Mammogram — left CC. 60-year-old patient.
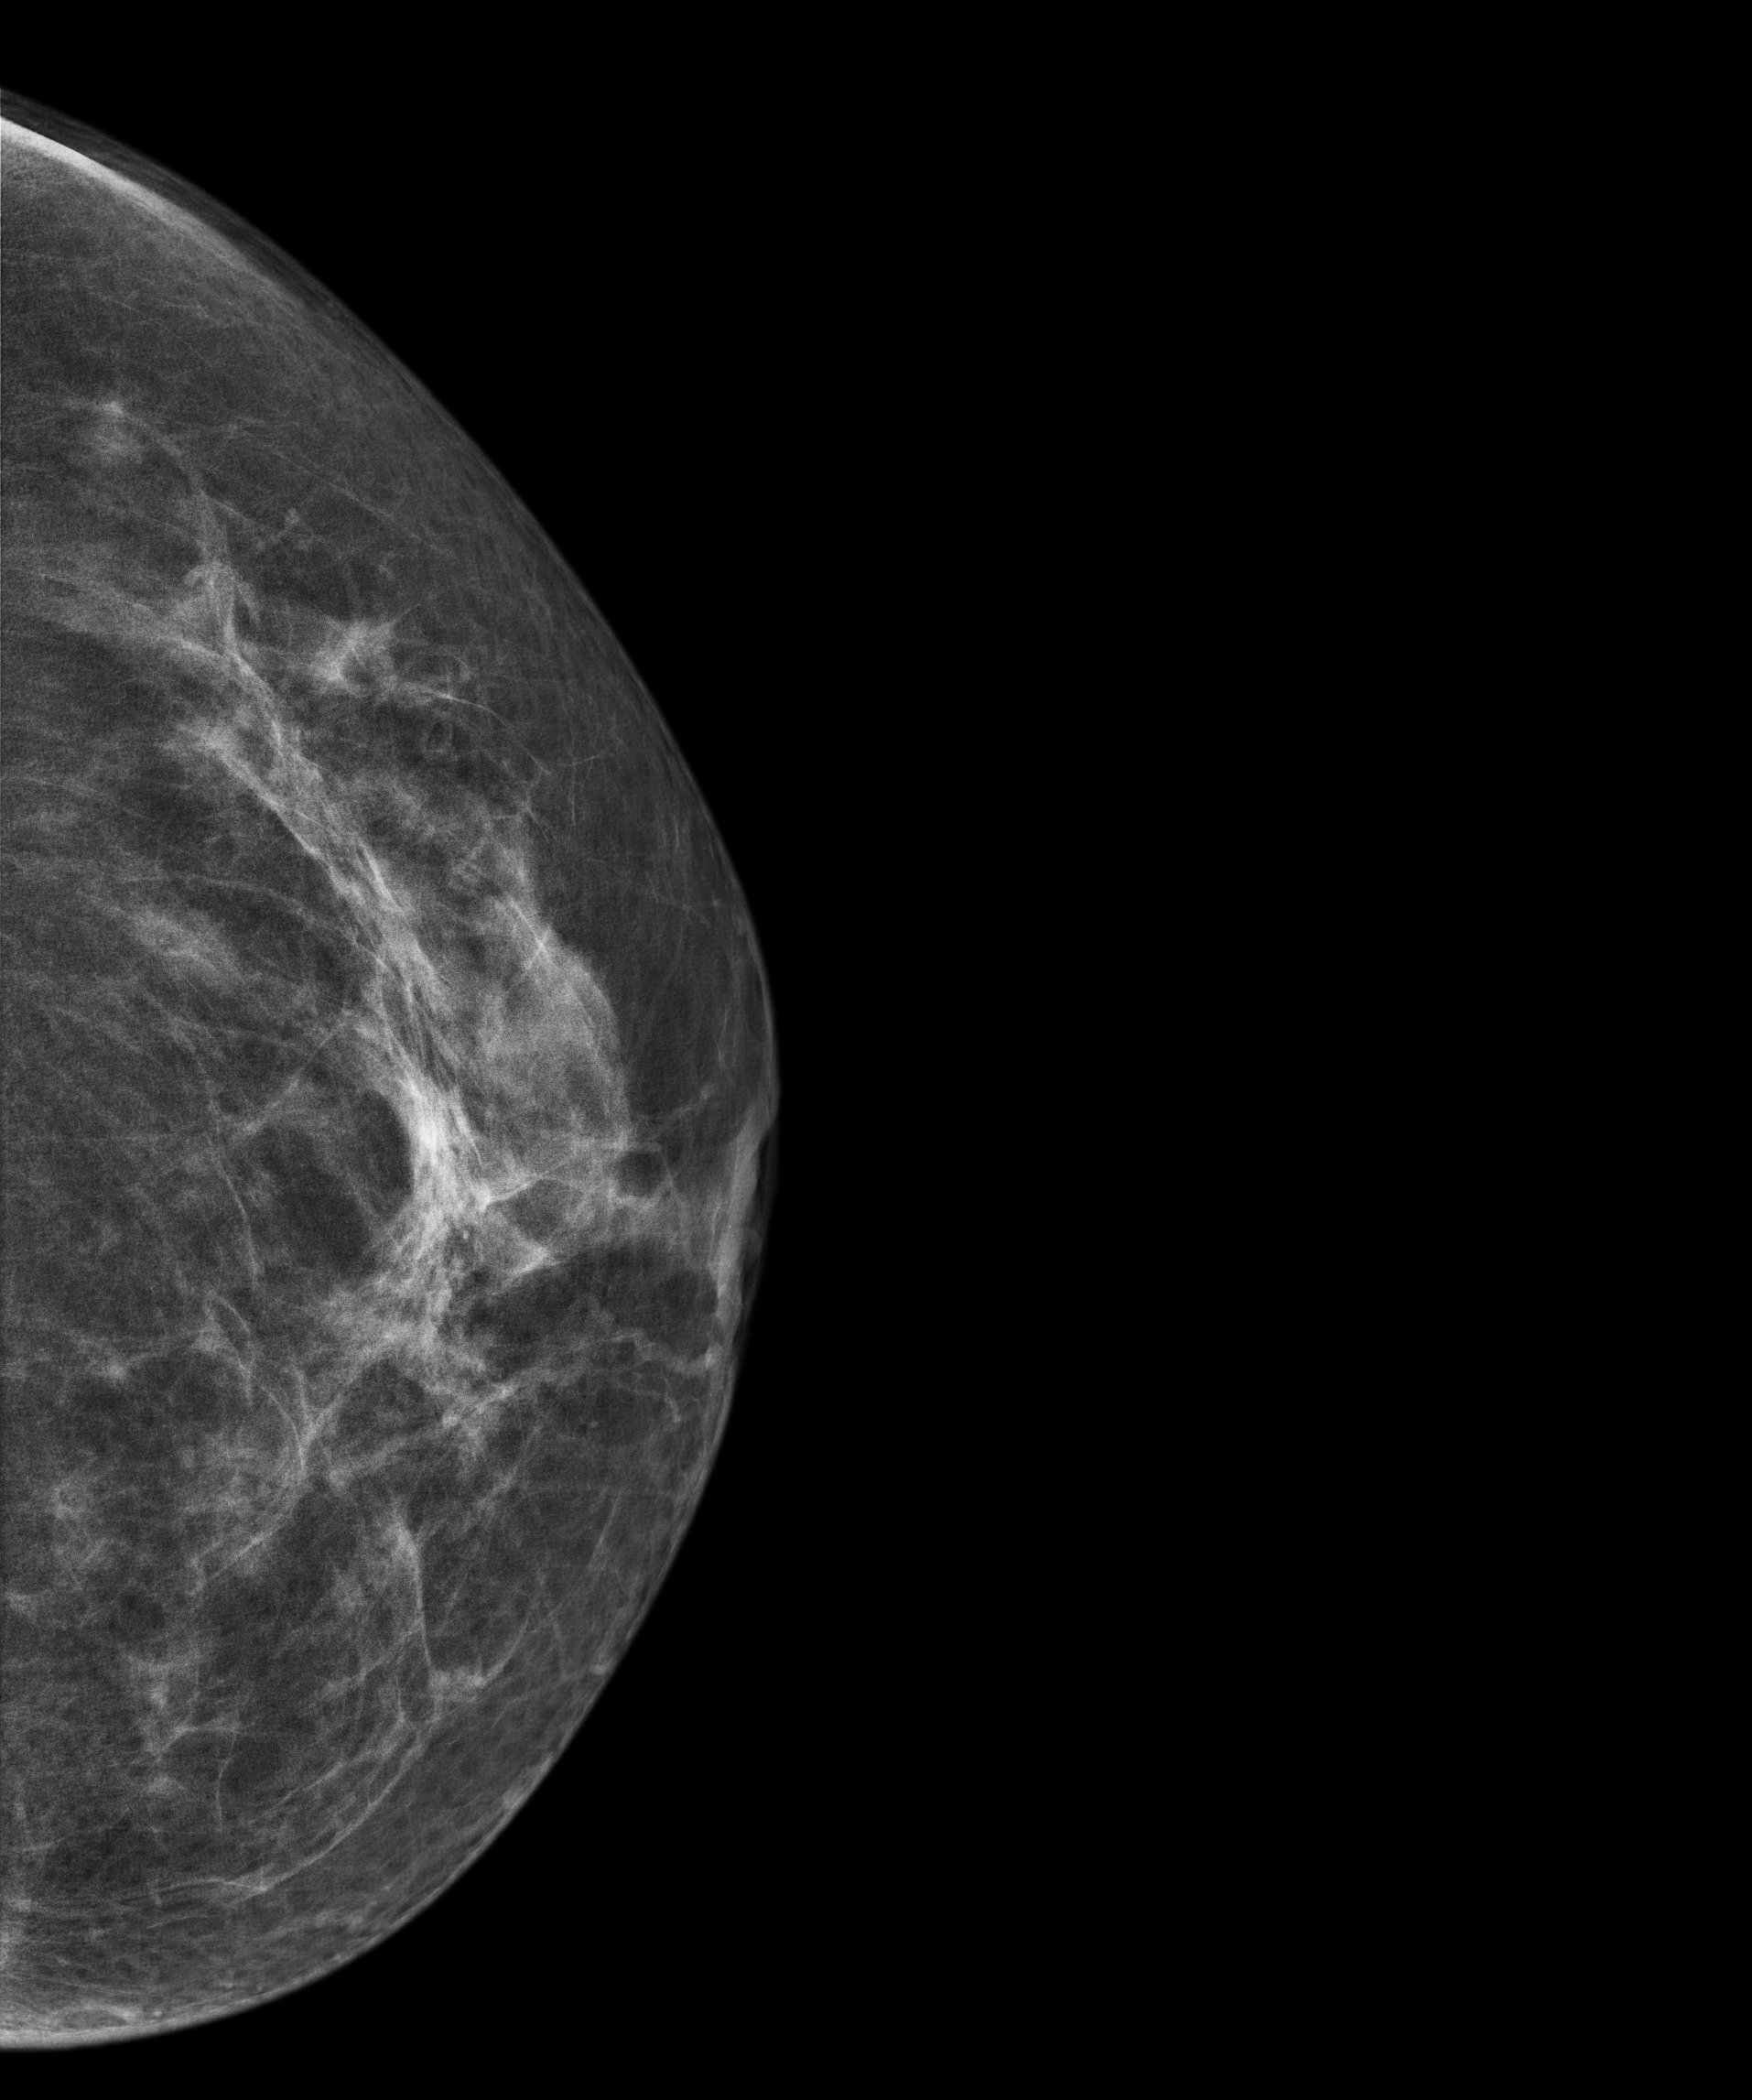
Contralateral breast — no documented abnormality on this side.